Digital mammography. Left breast, CC projection. 40 y/o patient.
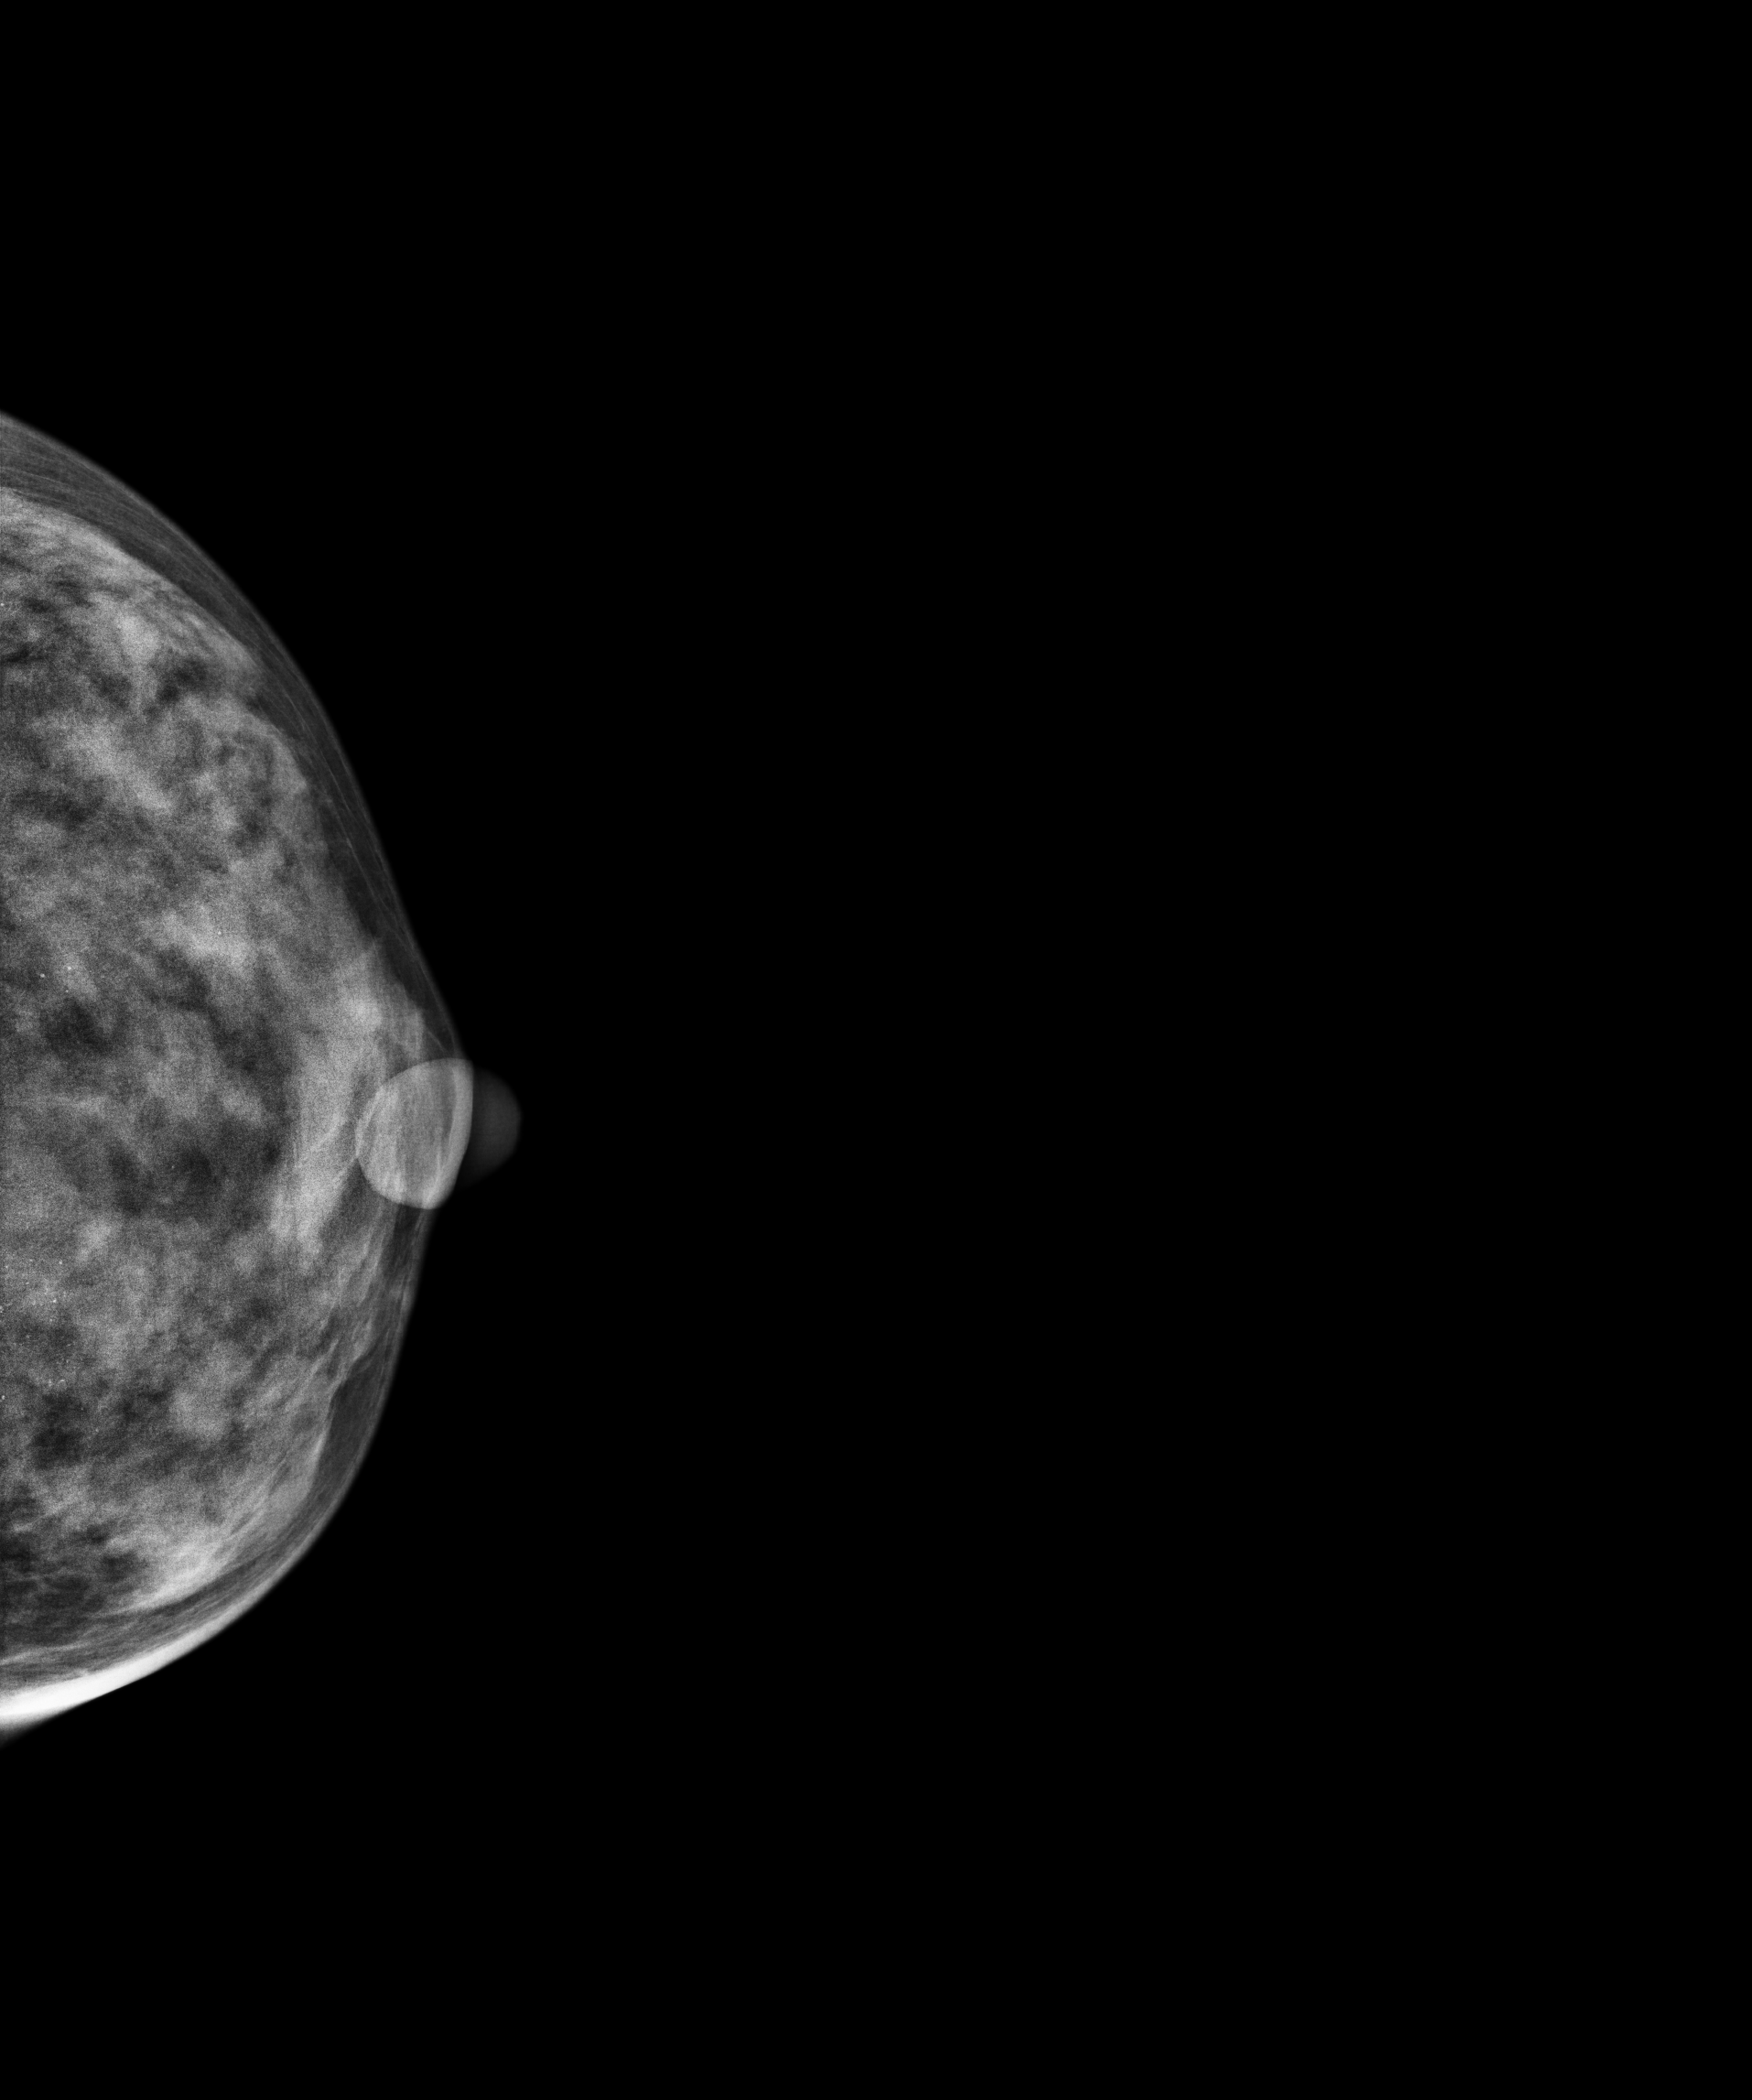
This breast has calcifications, biopsy-proven benign.